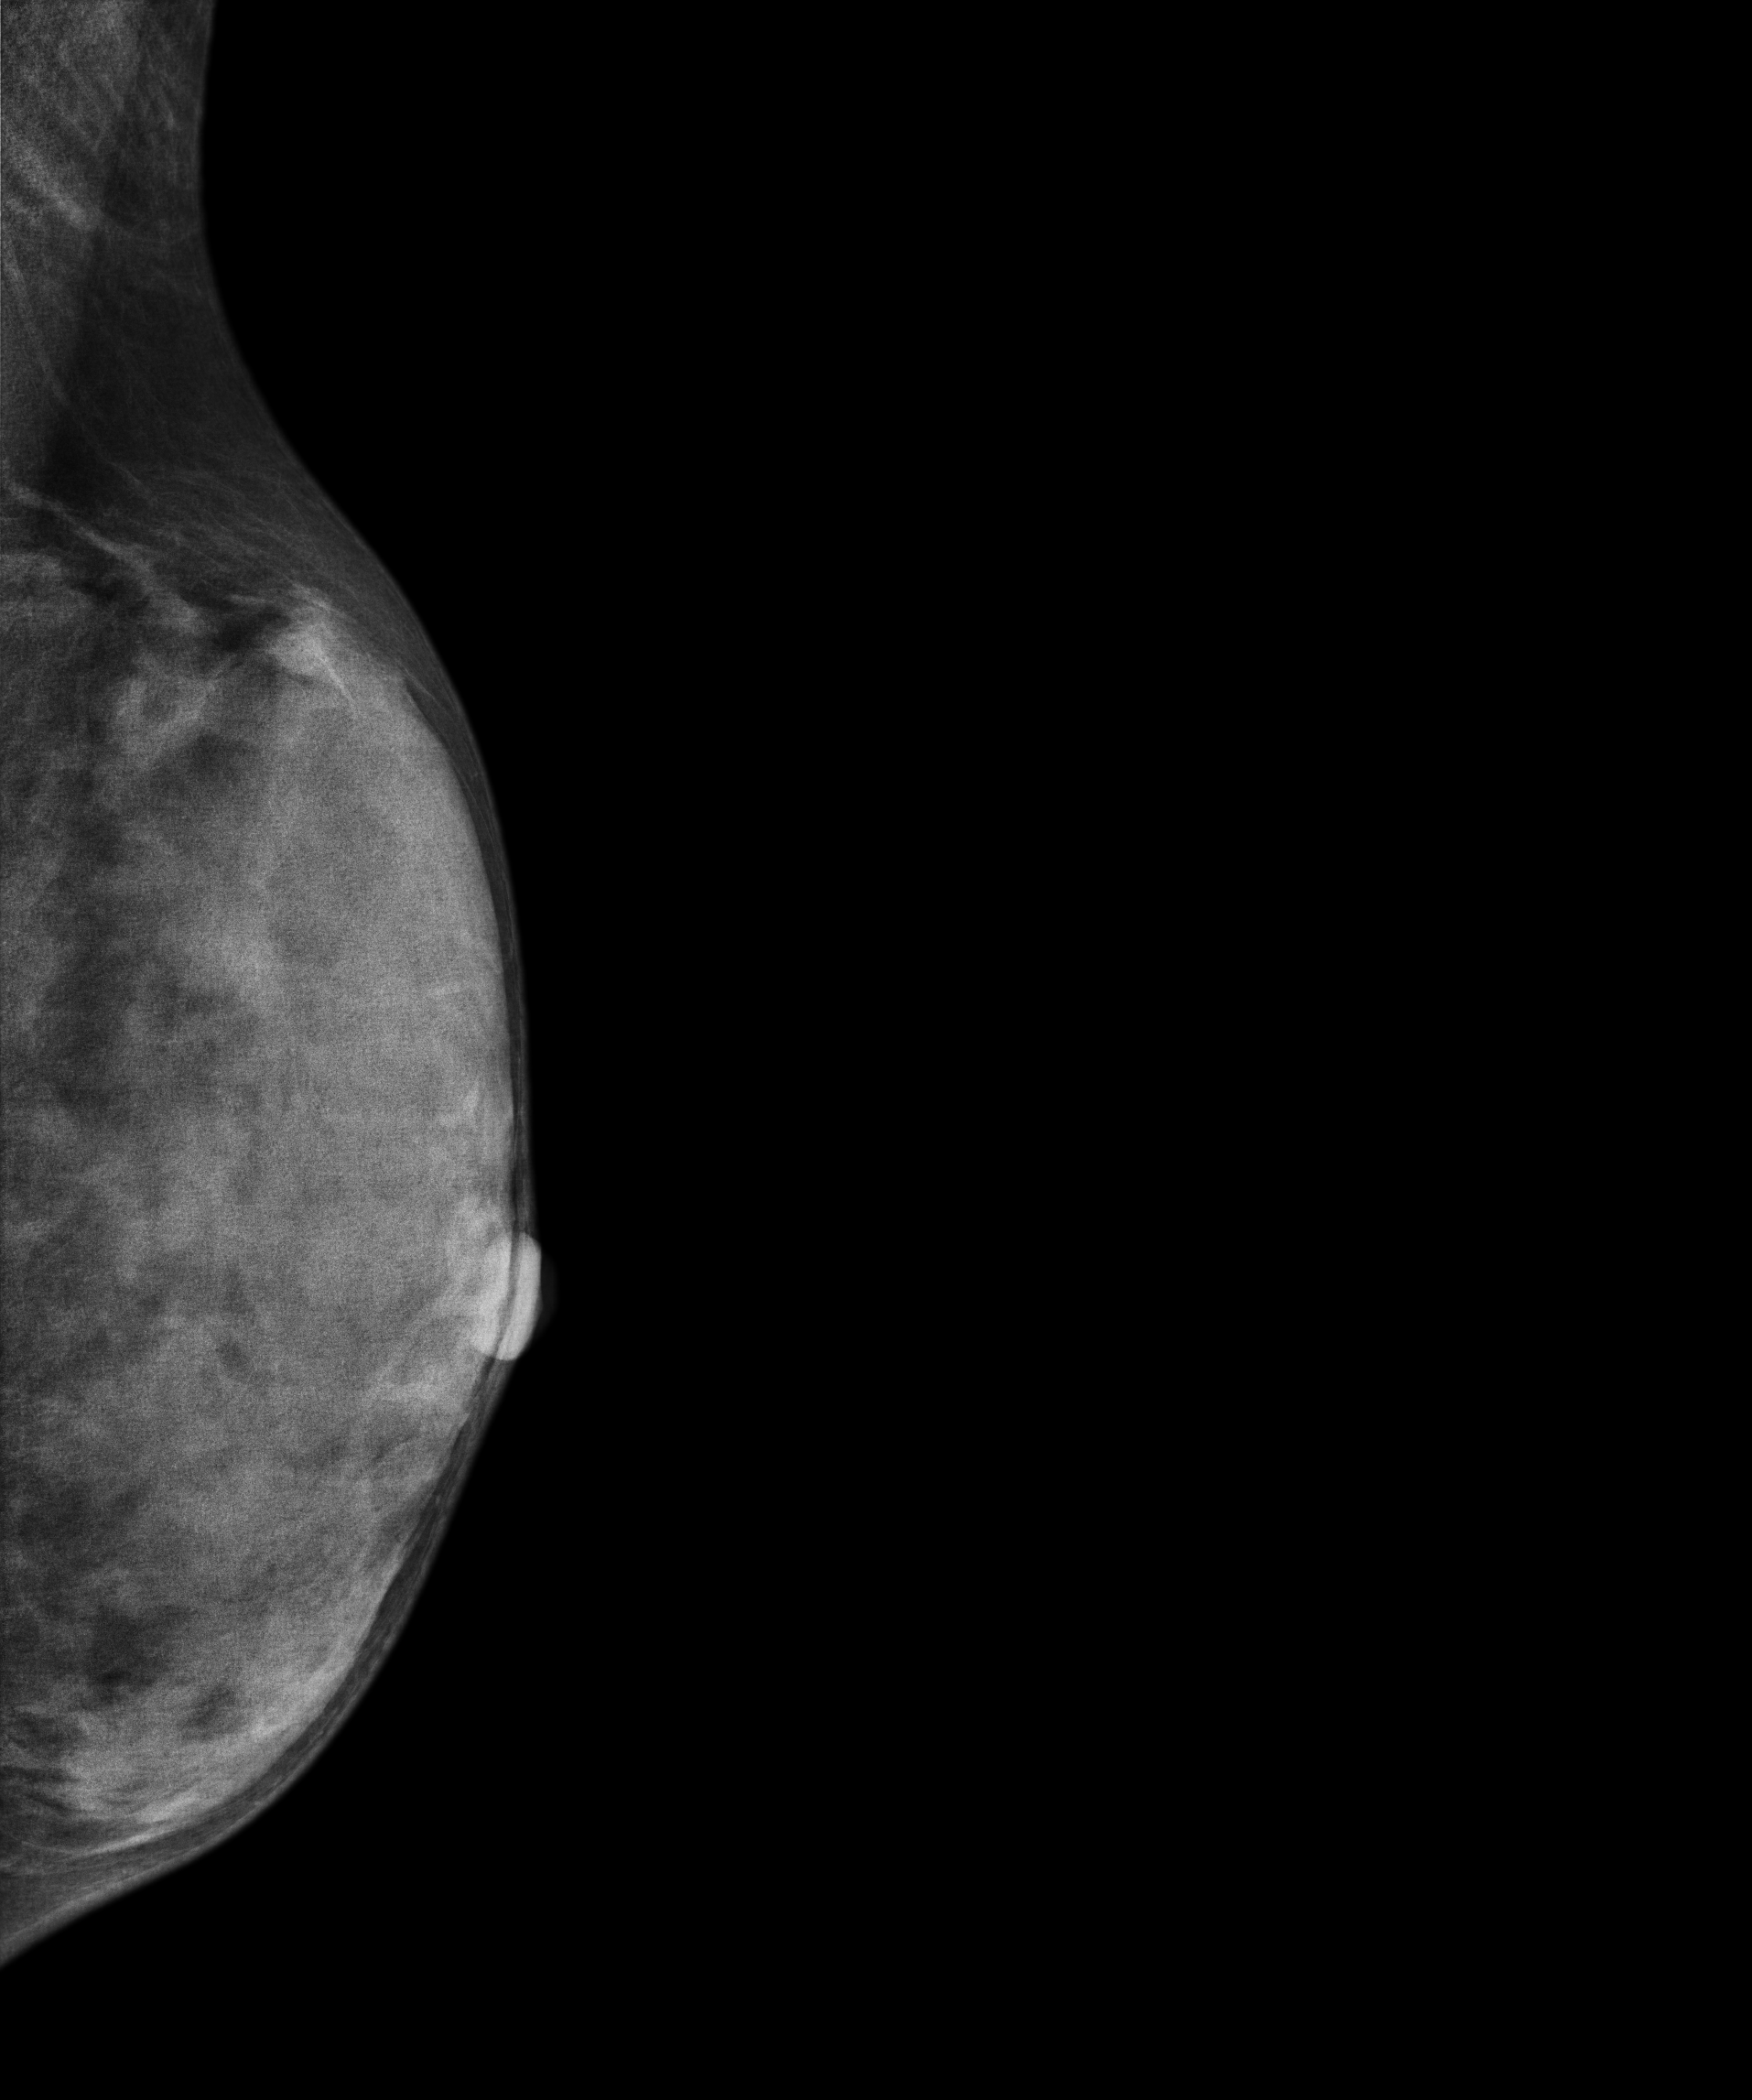
Medio-lateral oblique mammogram of the left breast. 28-year-old patient.
Contralateral breast — no documented abnormality on this side.